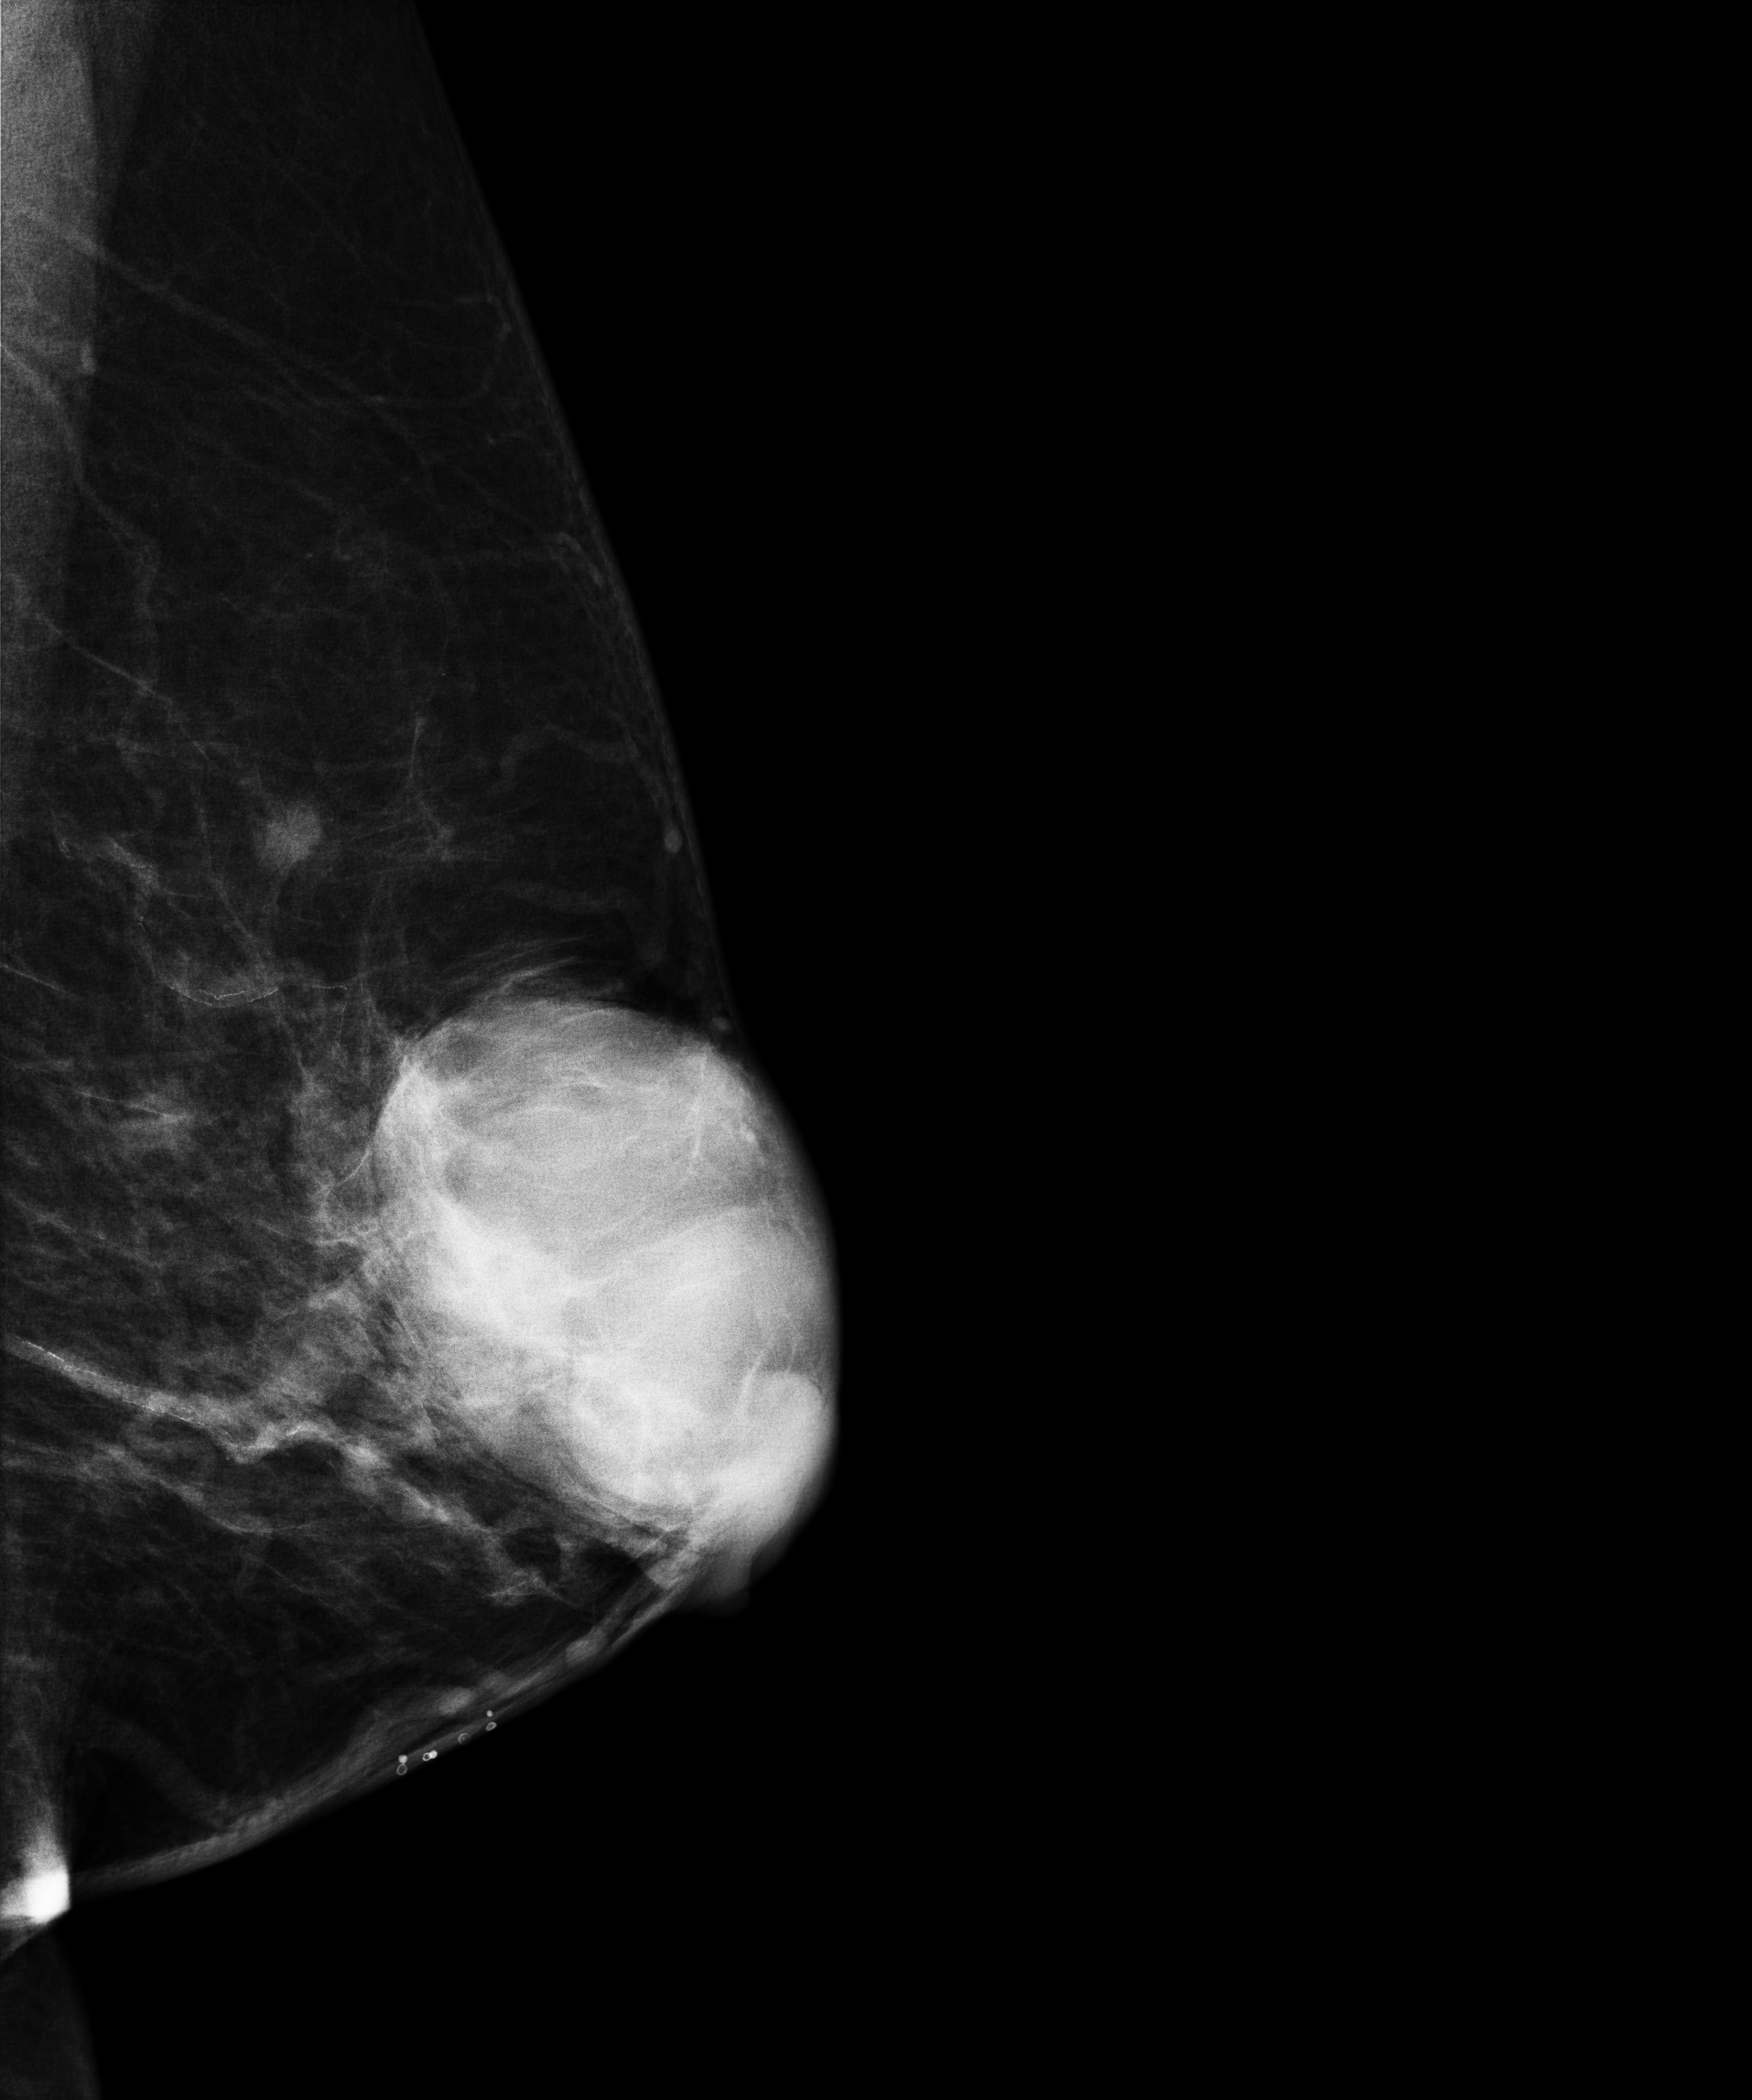
Digital mammography. Left breast, medio-lateral oblique projection. Patient age 73.
This breast has a mass, biopsy-confirmed malignant. Molecular subtype: luminal B.